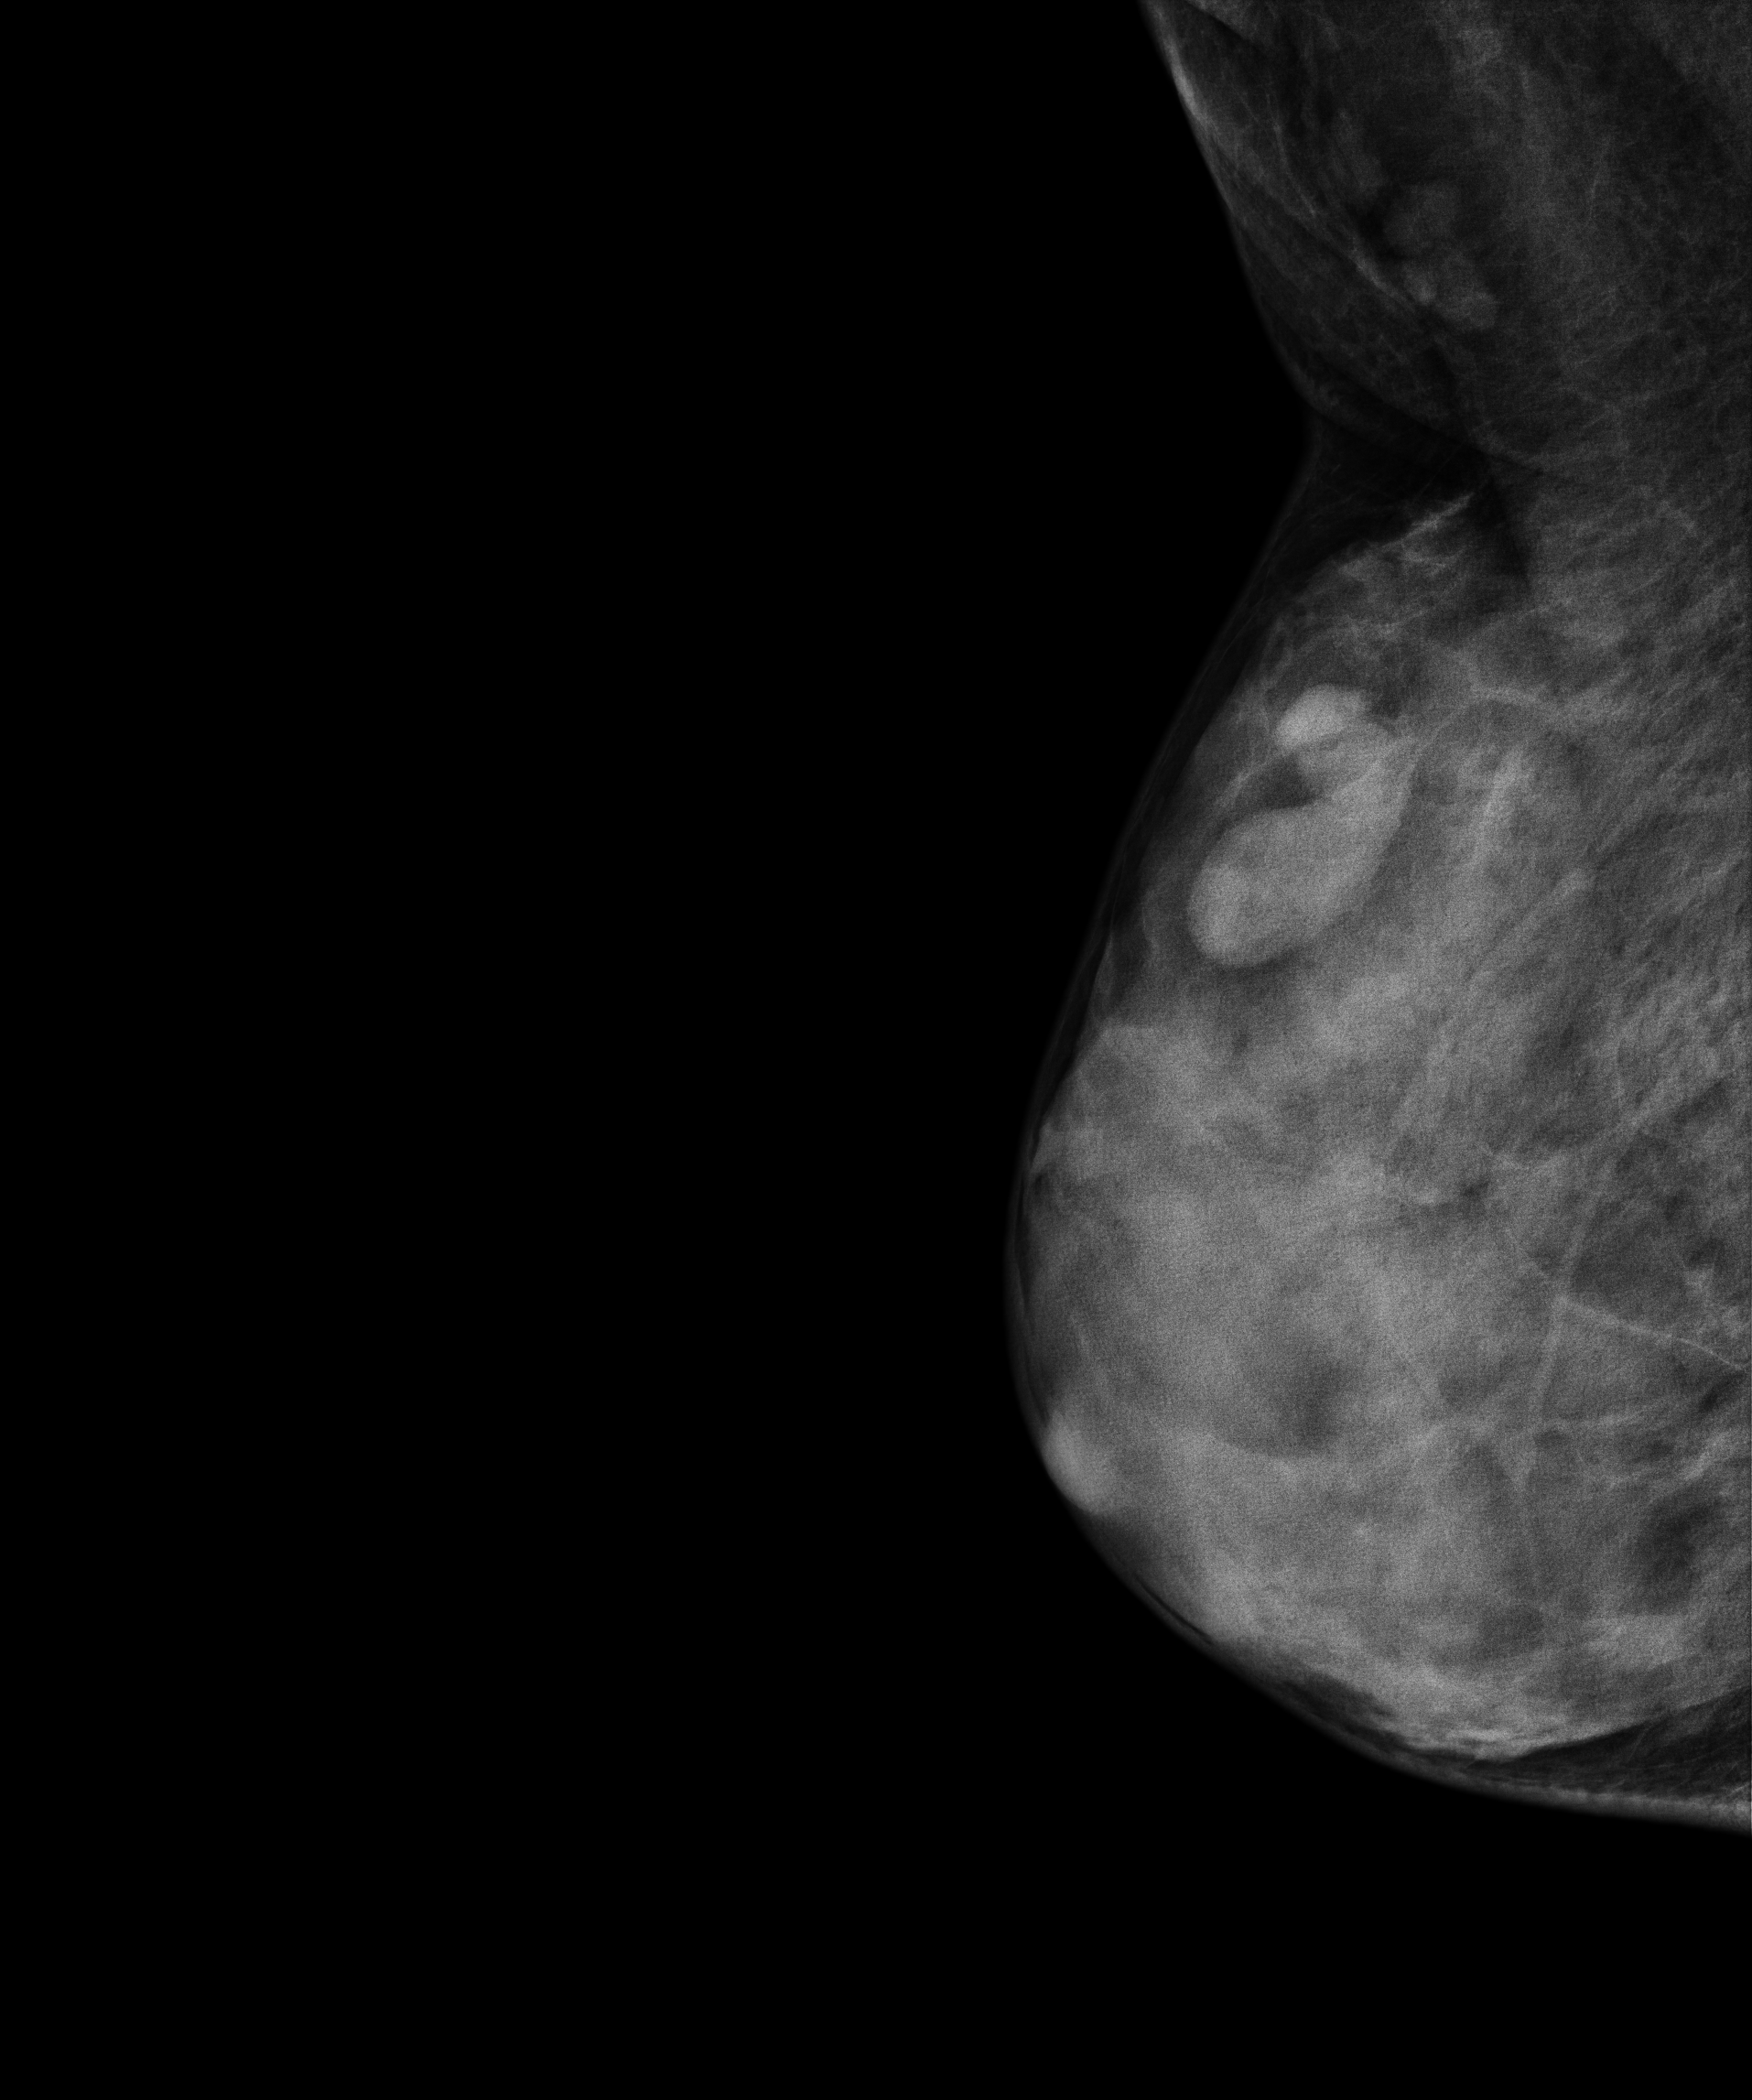
MLO mammogram of the right breast. 21 y/o patient.
This breast has a mass, pathology-confirmed benign.